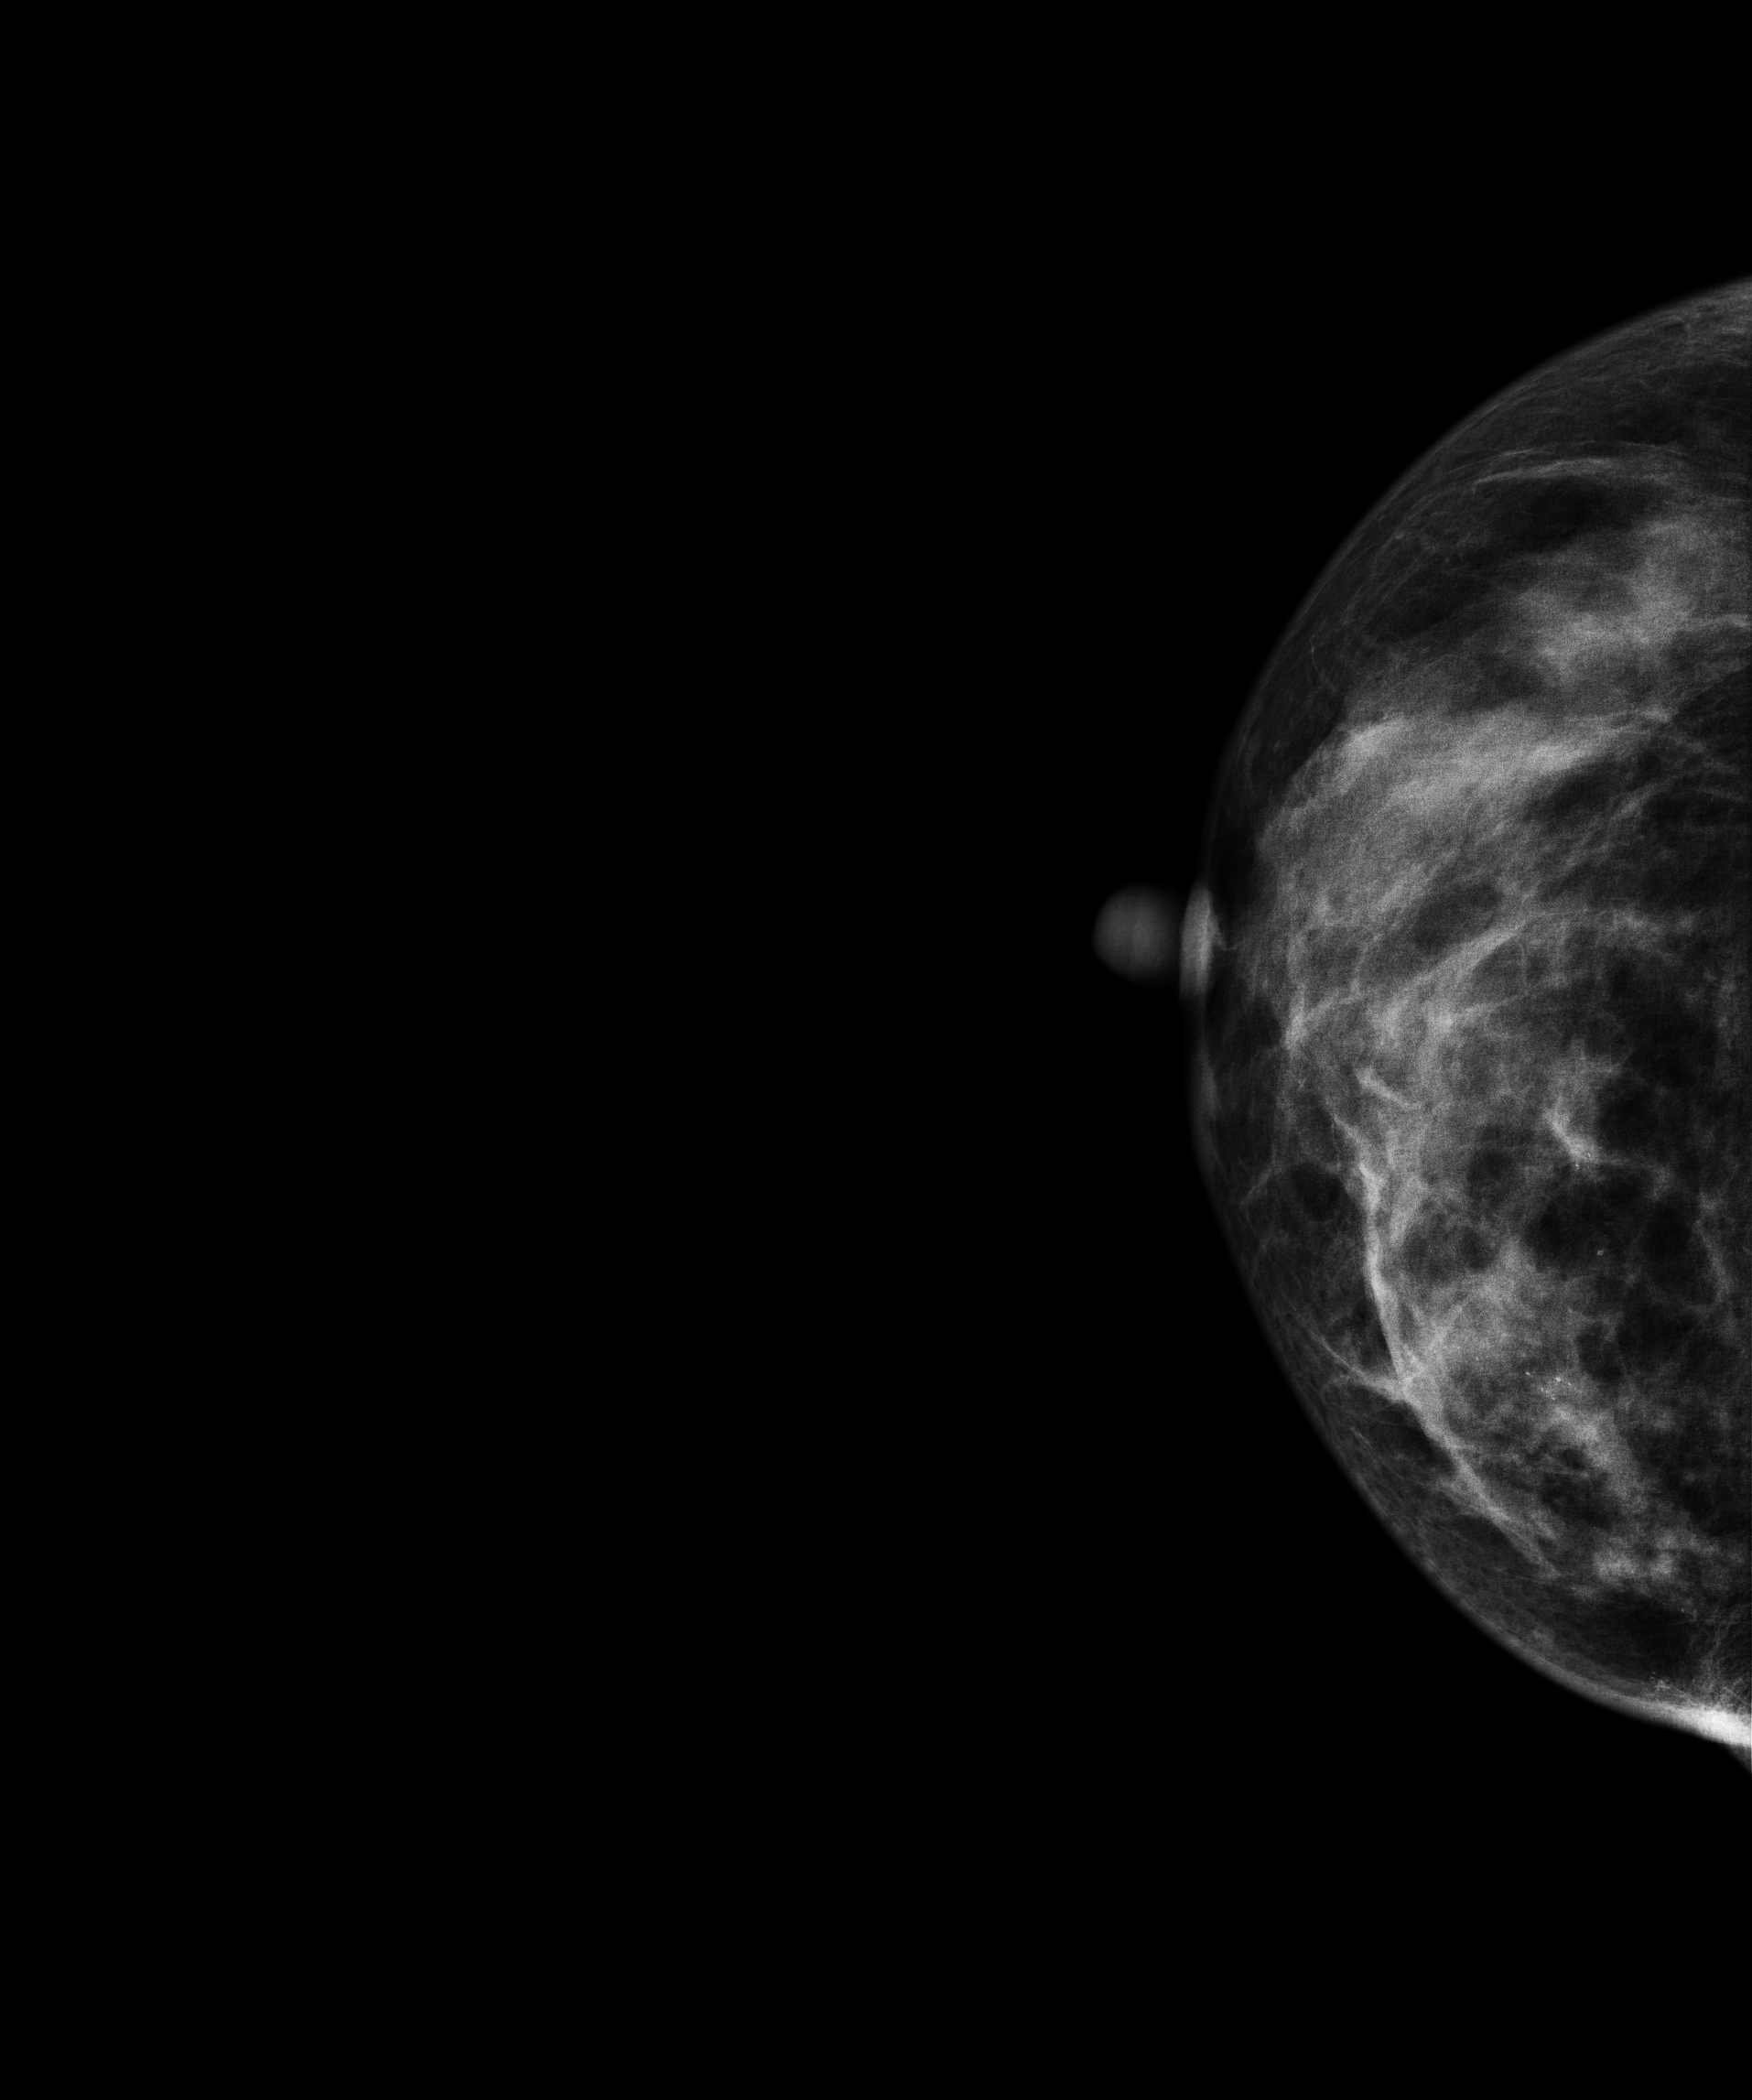
CC mammogram of the right breast. 32-year-old patient.
This breast has calcifications, pathology-confirmed malignant.